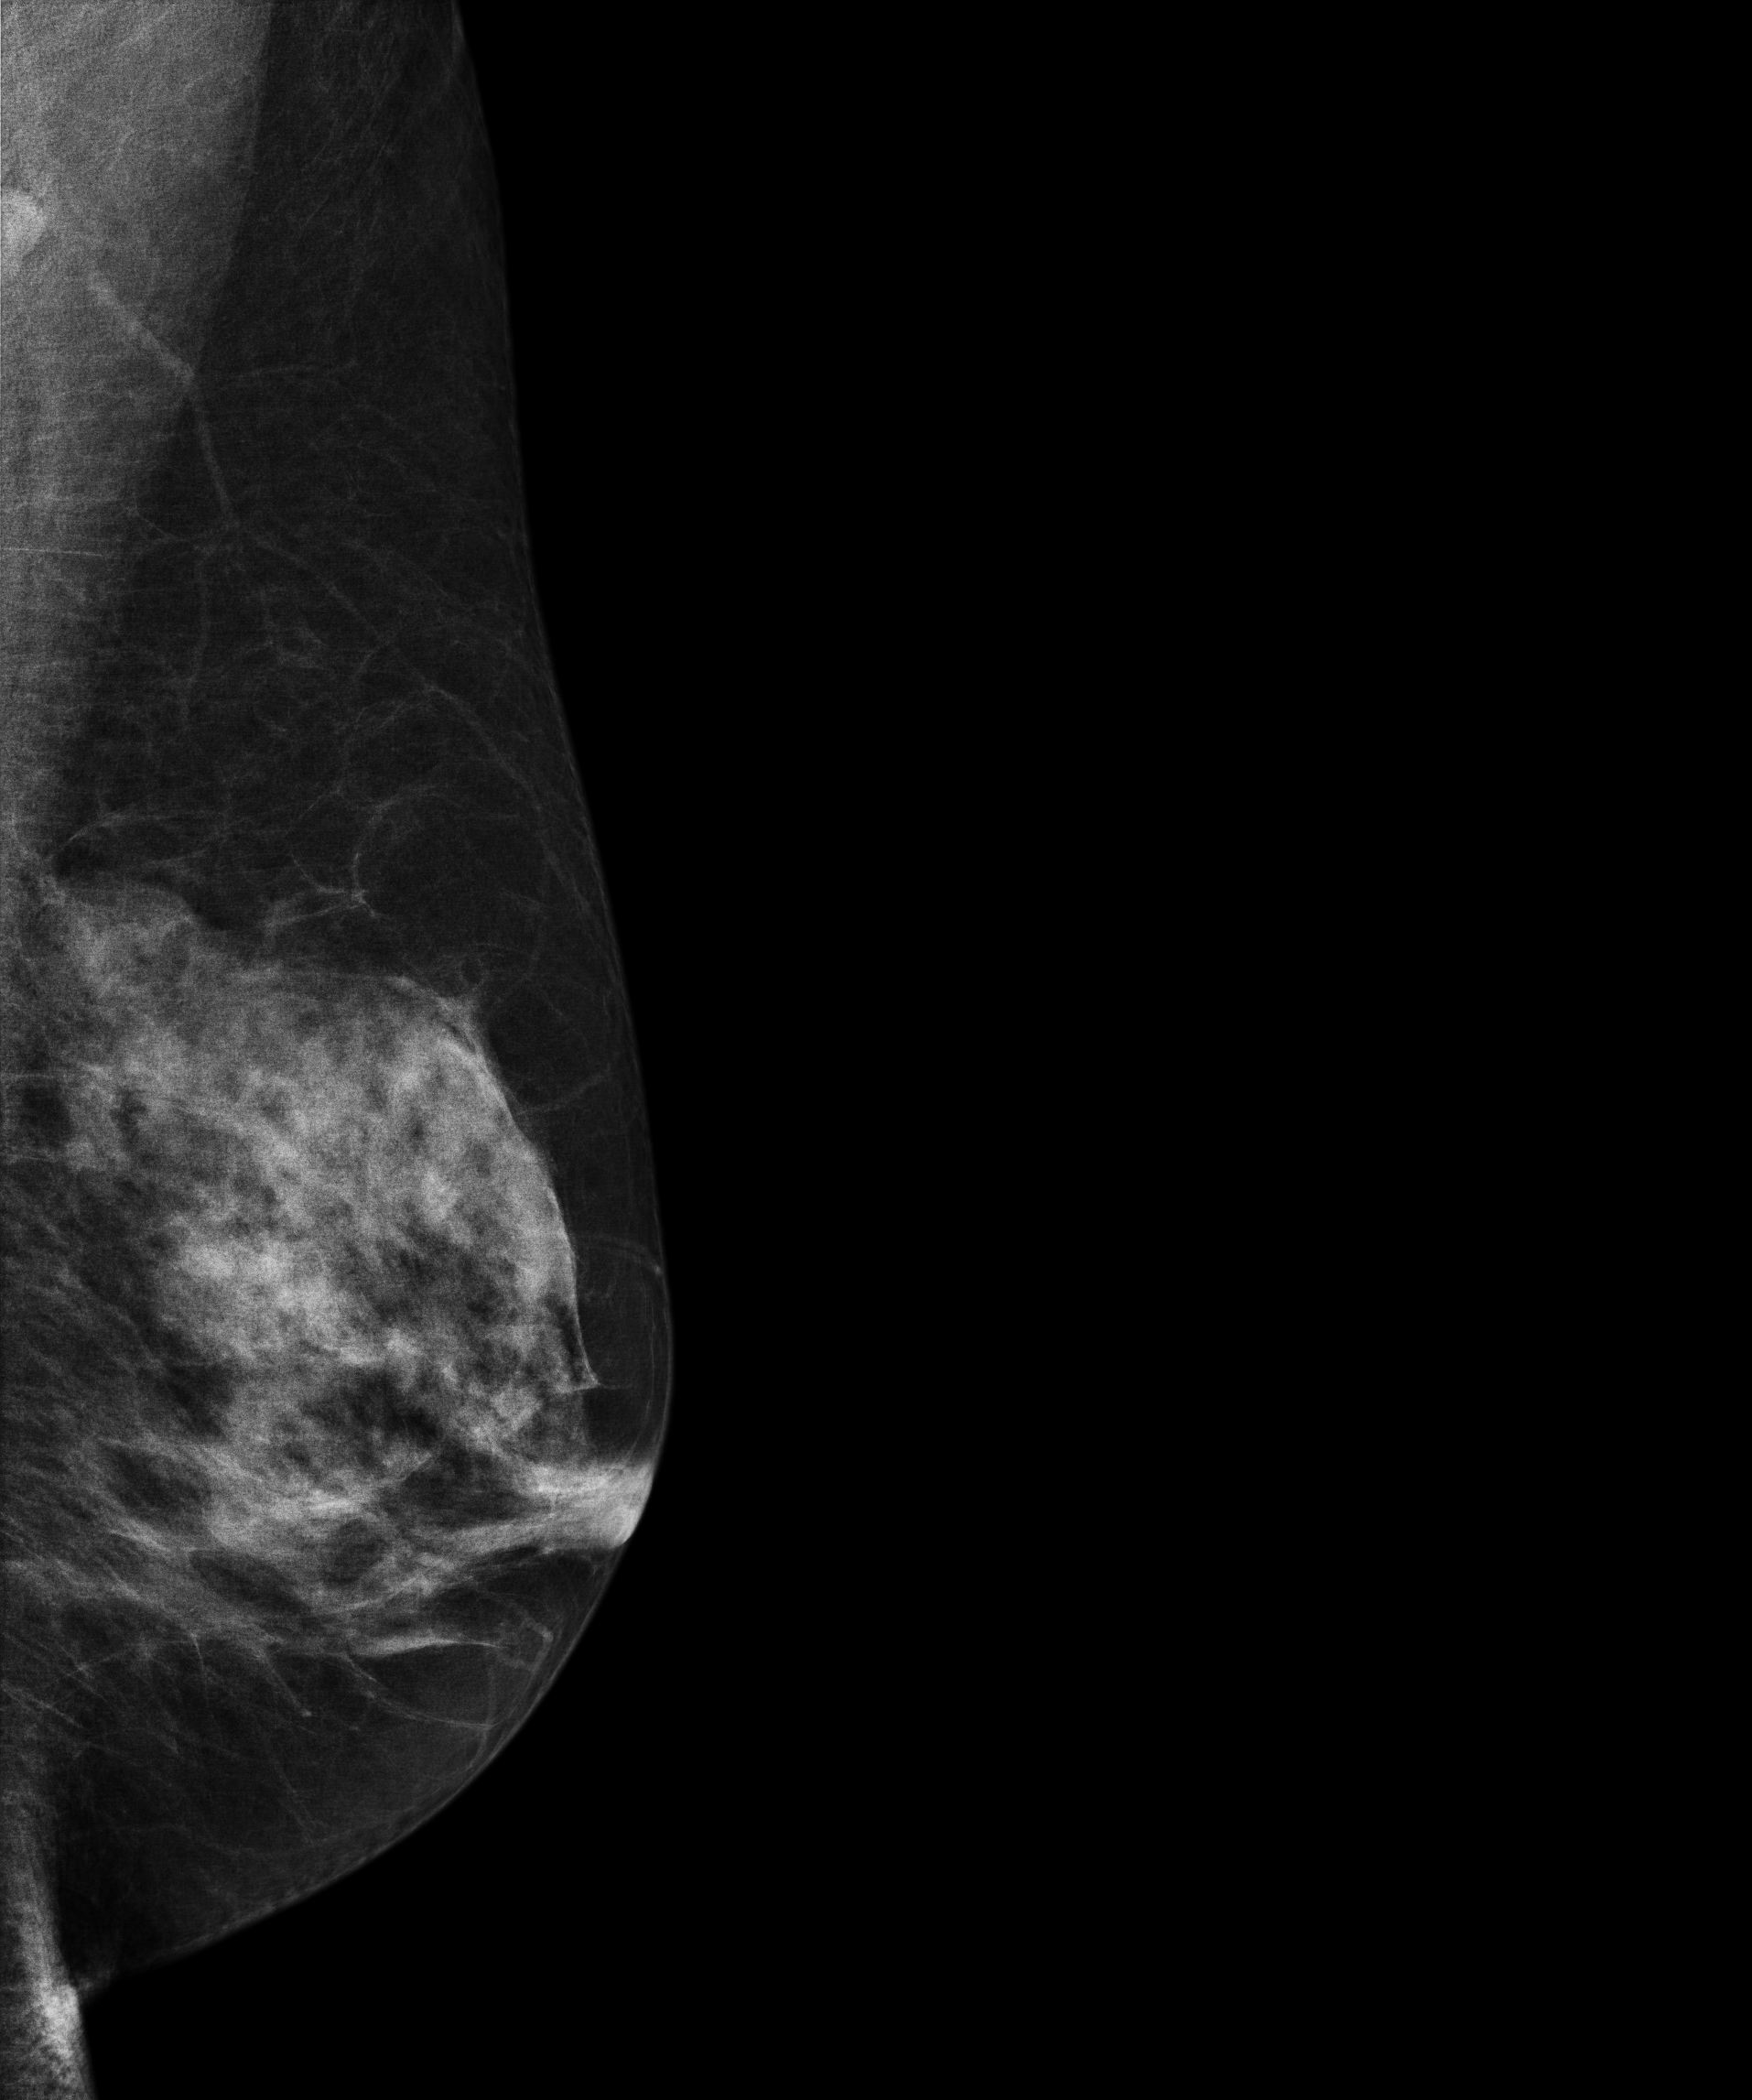
Mammogram — left medio-lateral oblique. Patient age 68.
Contralateral breast — no documented abnormality on this side.